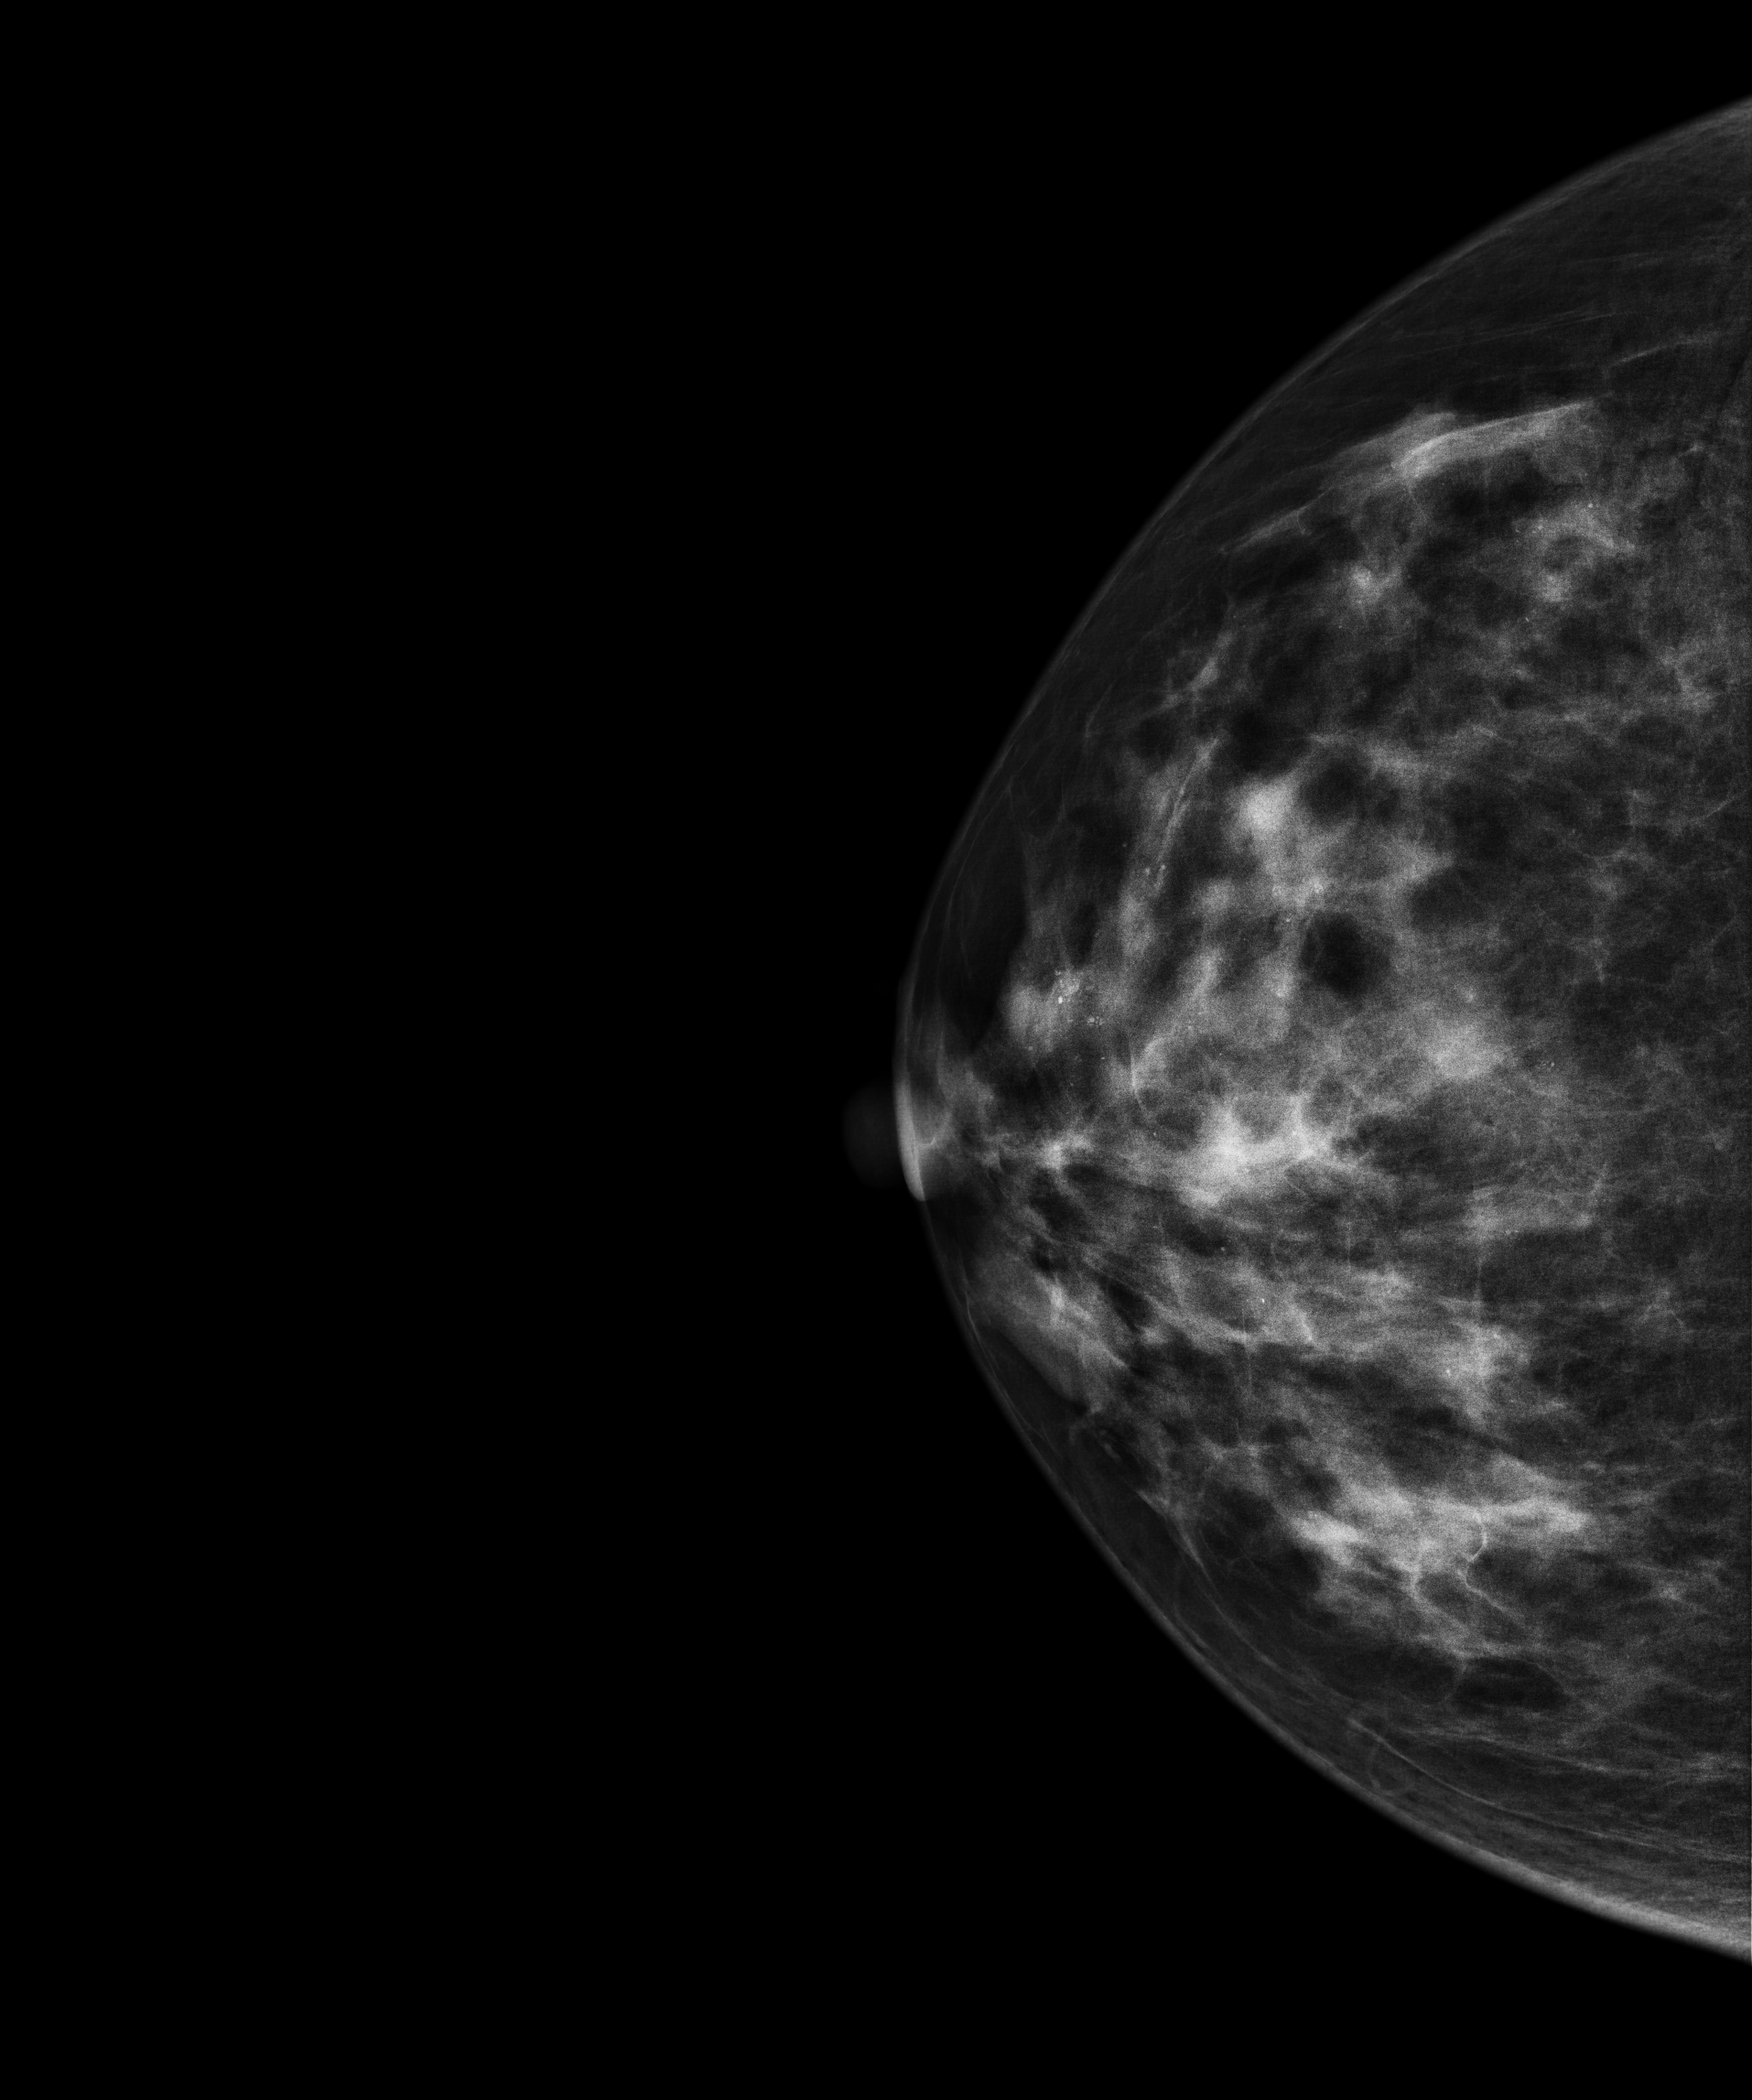
Mammogram, right breast, CC view. Patient age 33.
This breast has calcifications, histologically confirmed benign.